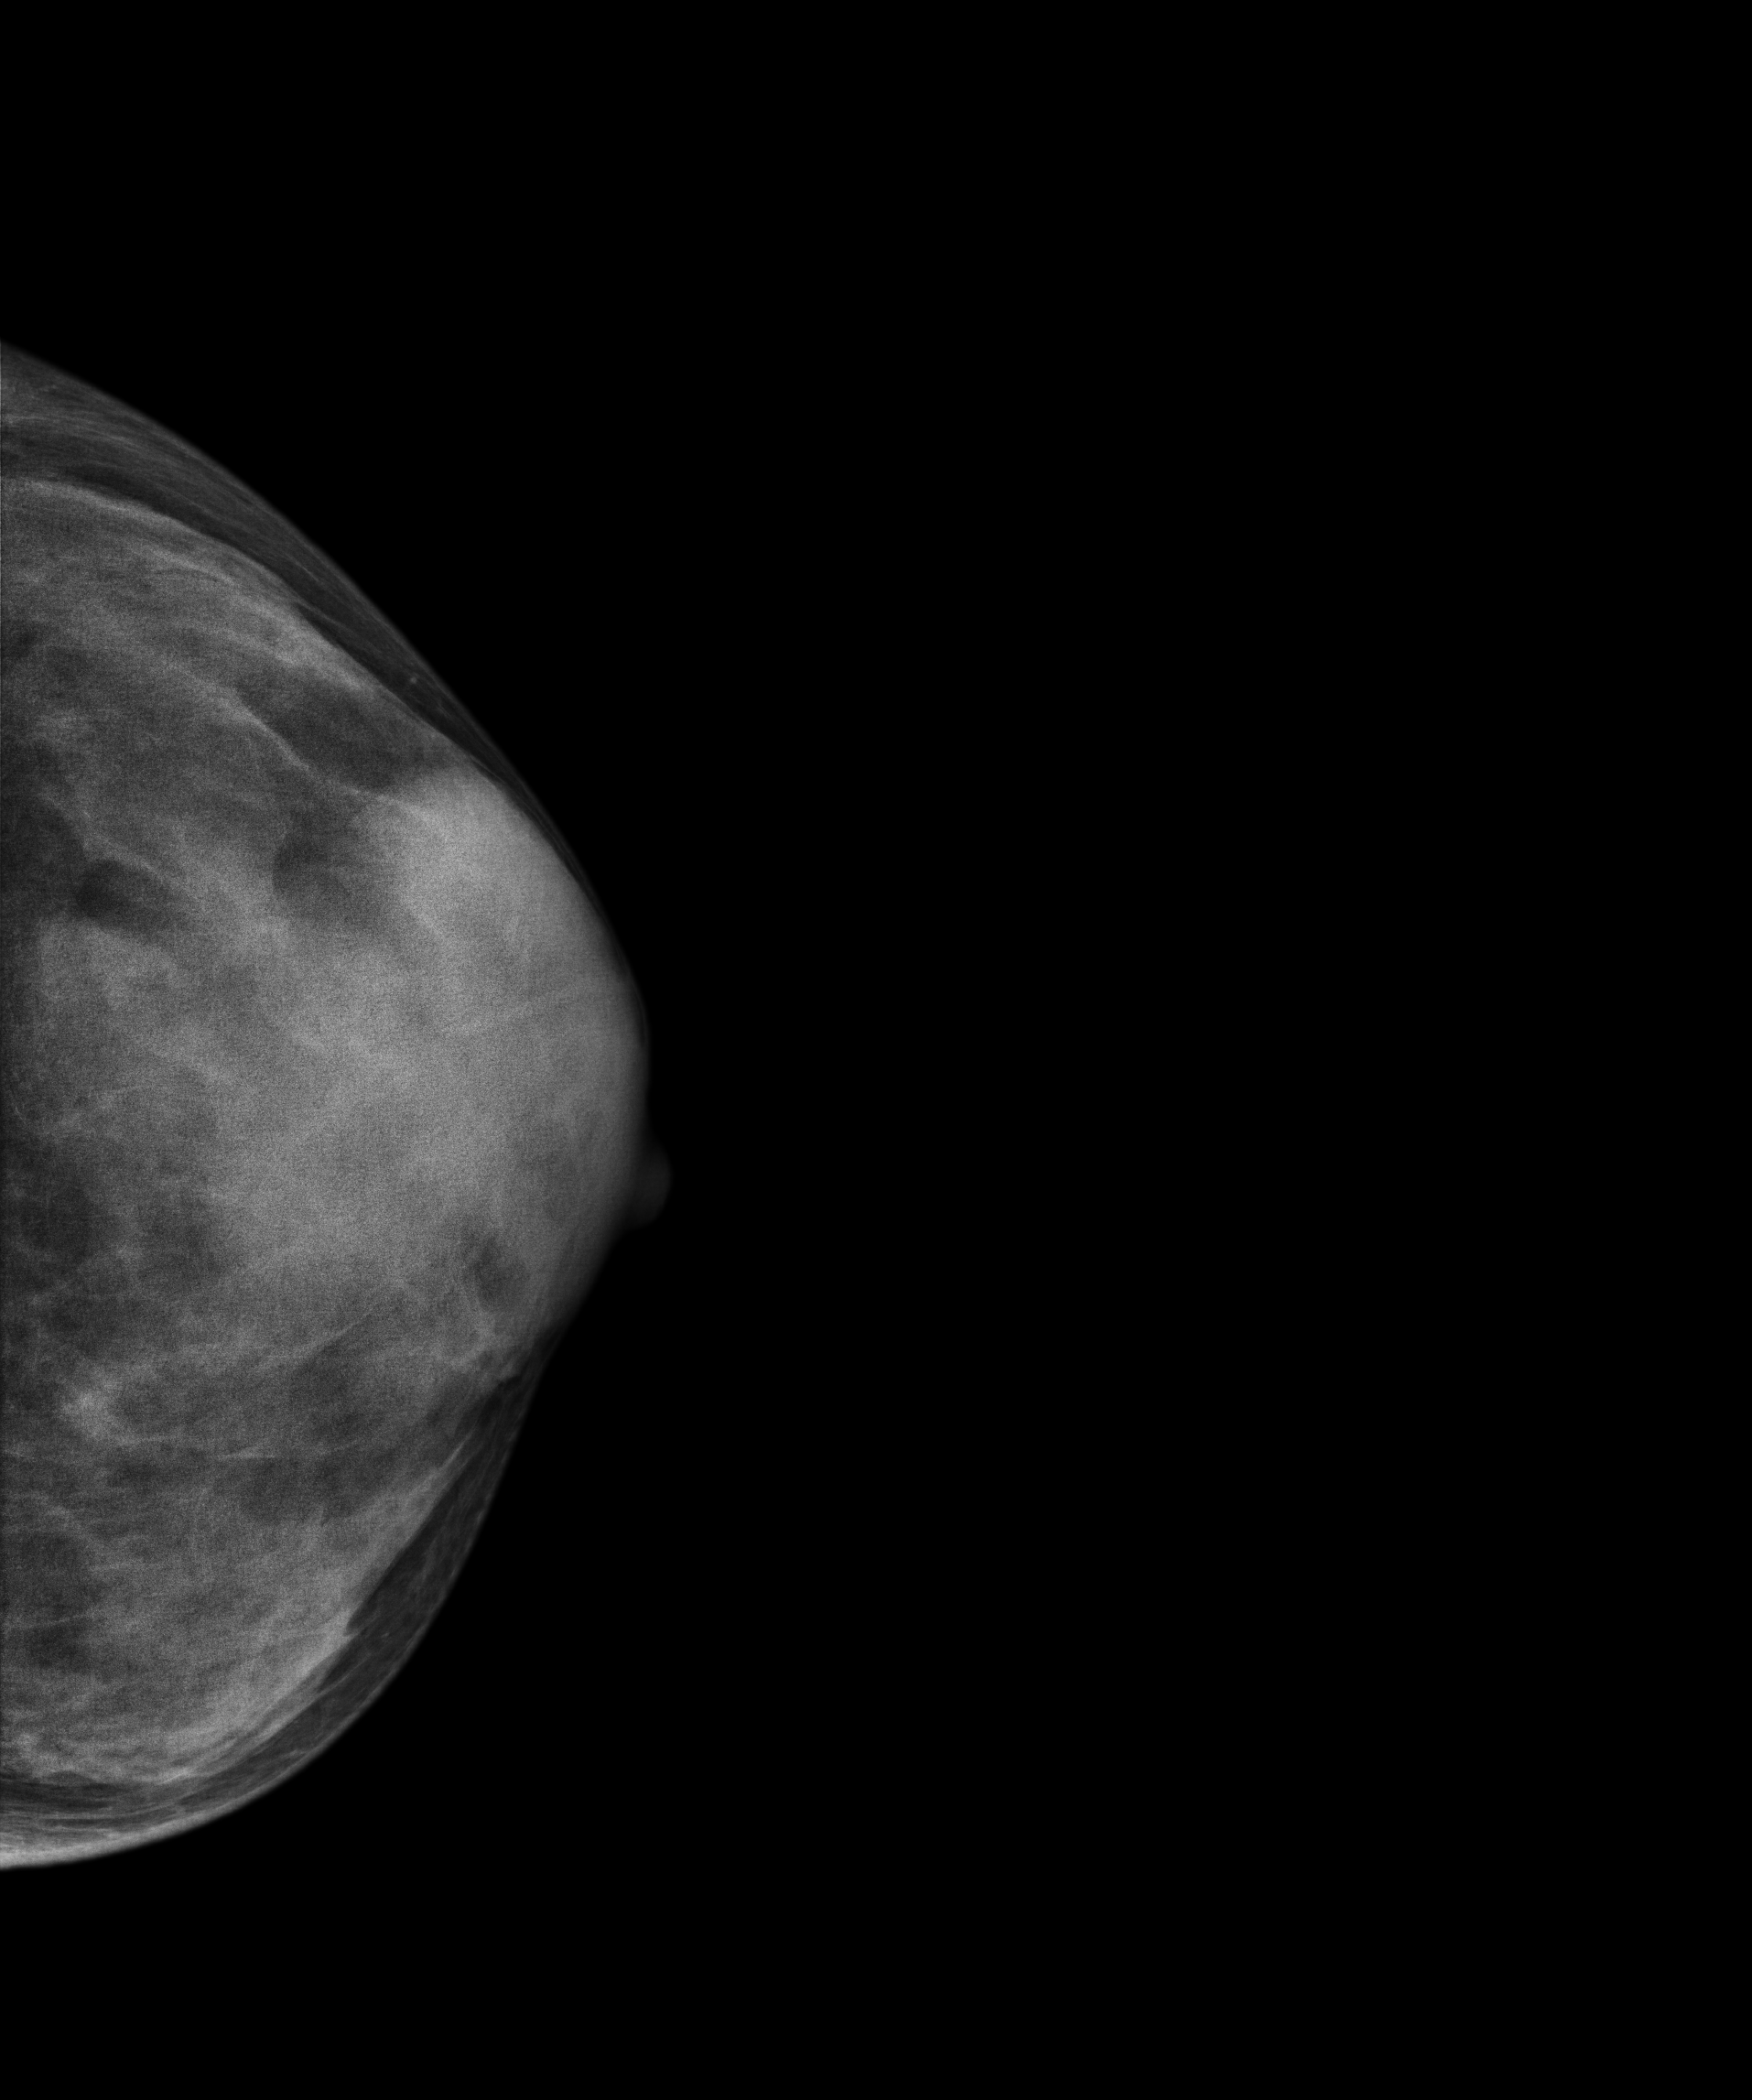
Digital mammography. Left breast, cranio-caudal projection. 20 y/o patient.
This breast has a mass, biopsy-confirmed benign.